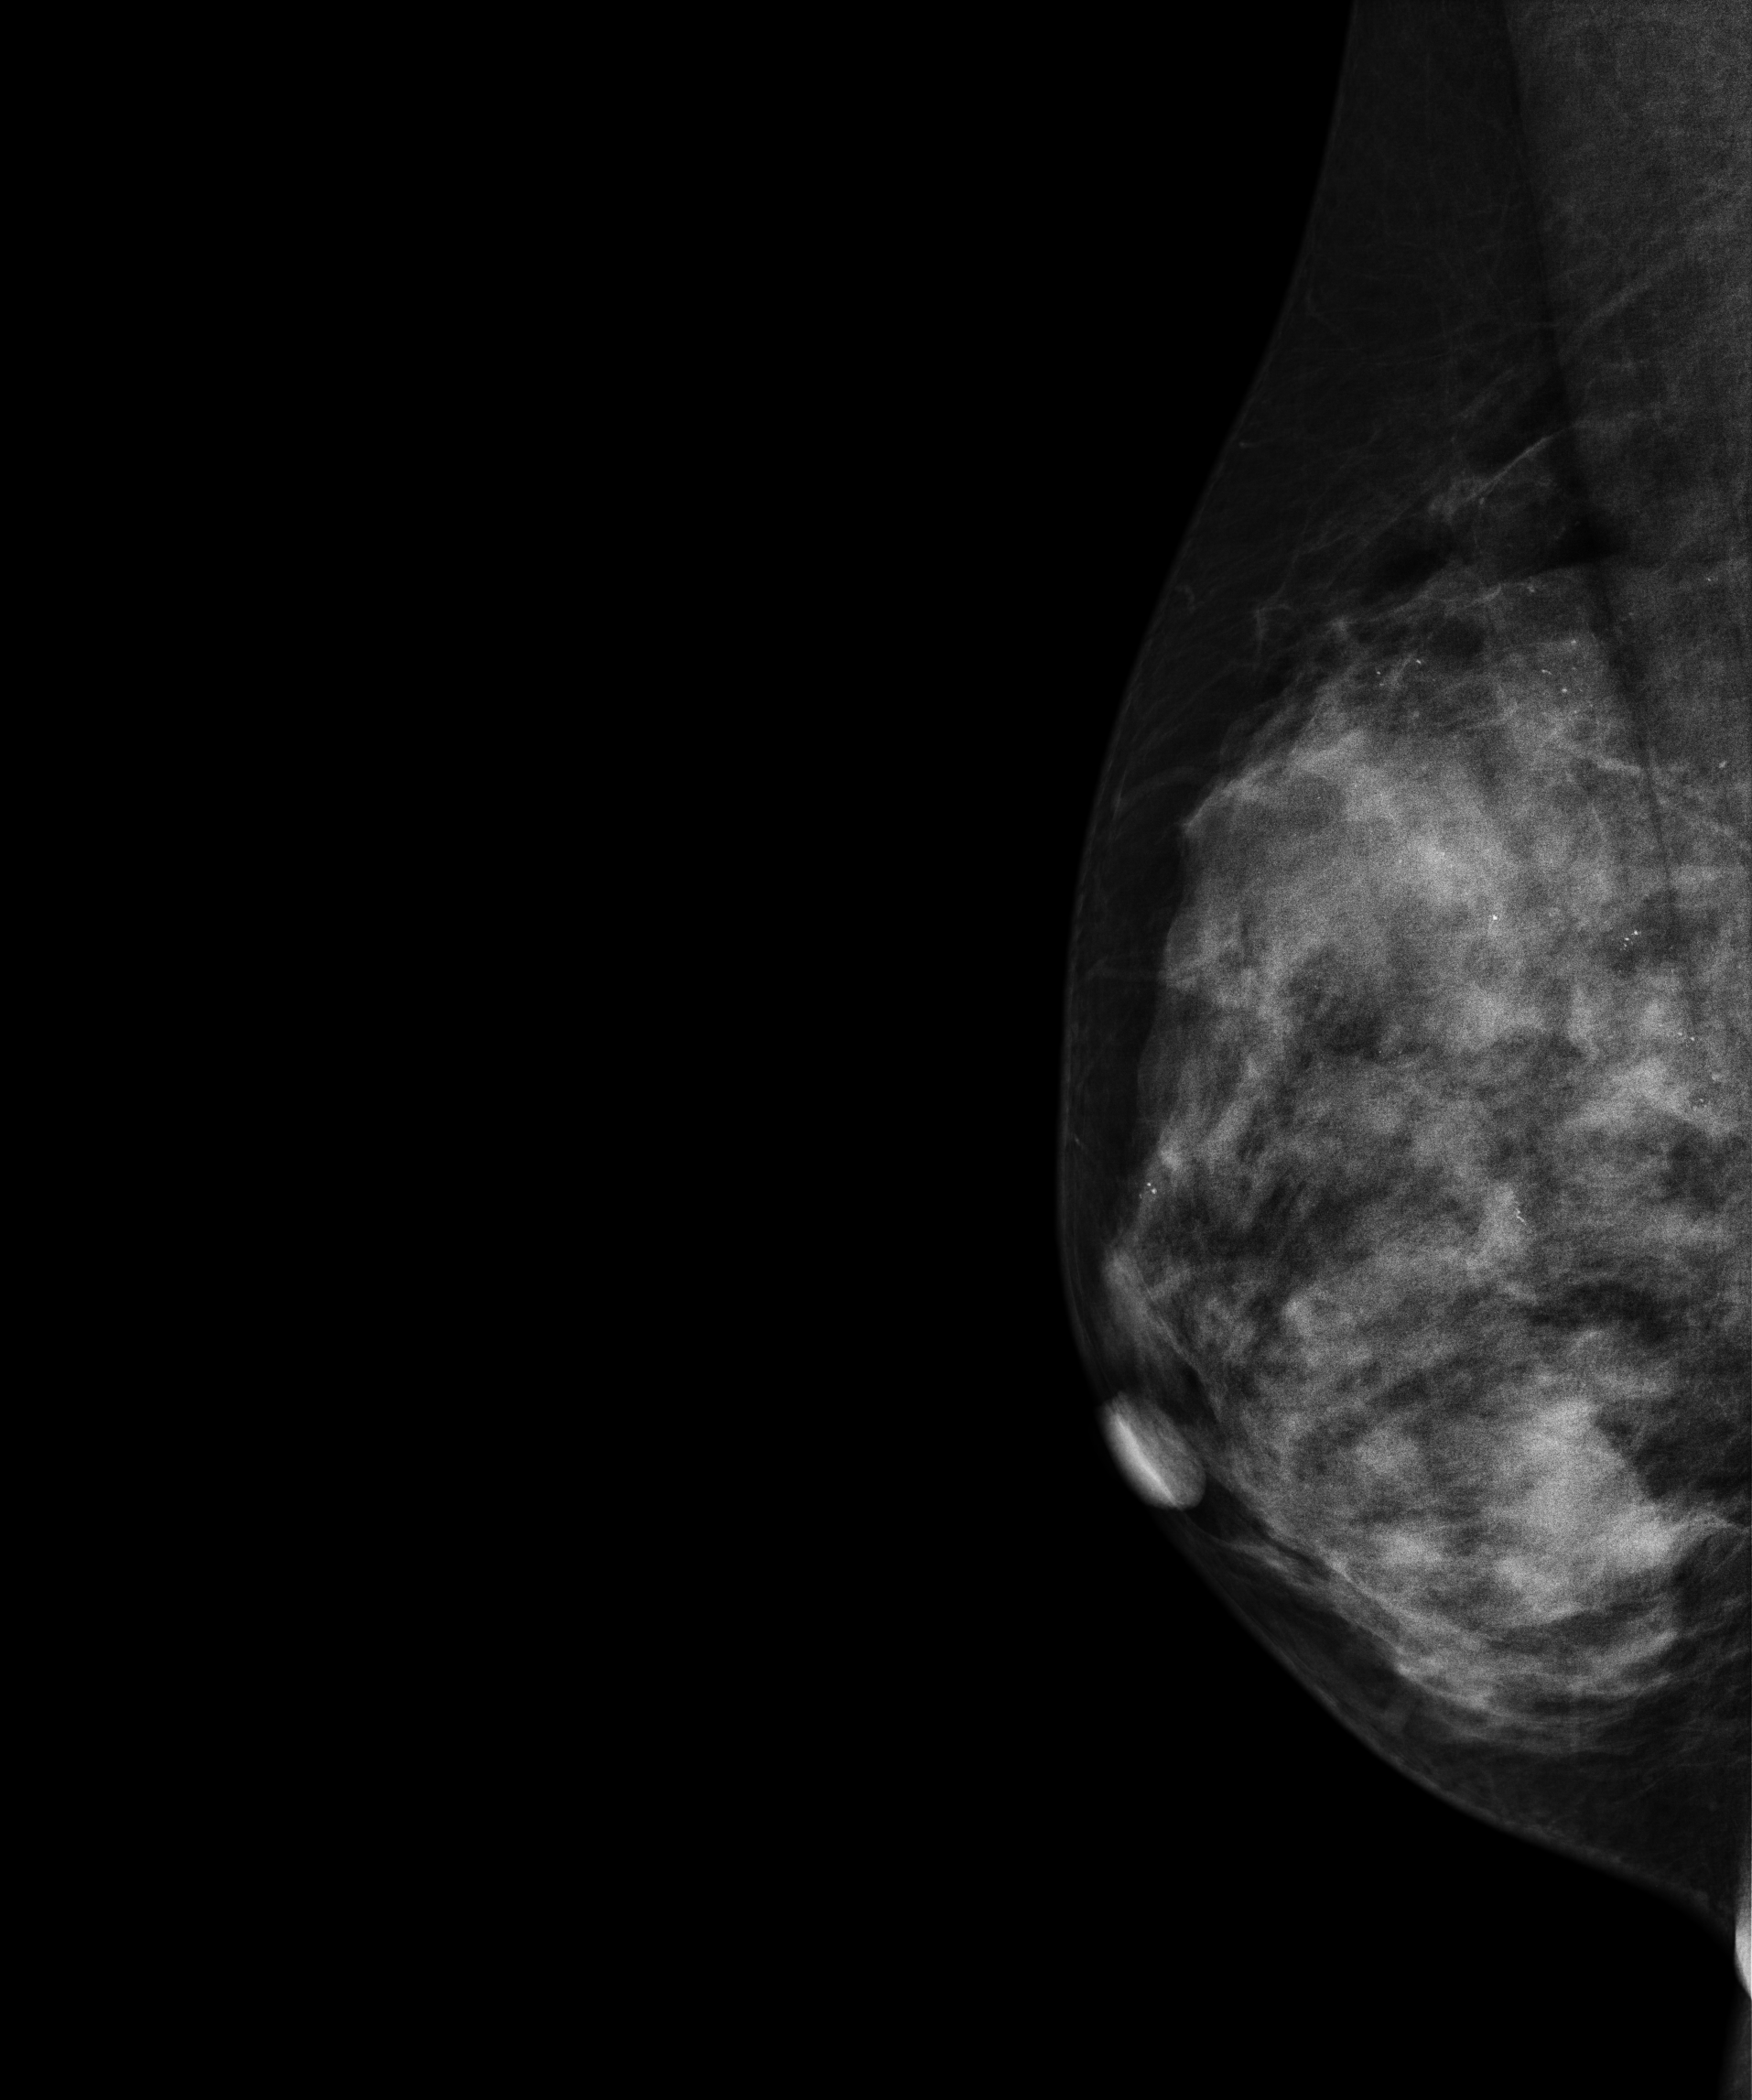
Medio-lateral oblique mammogram of the right breast. 43-year-old patient.
This breast has calcifications, pathology-confirmed malignant.